Right-breast mammogram, medio-lateral oblique. 37 y/o patient.
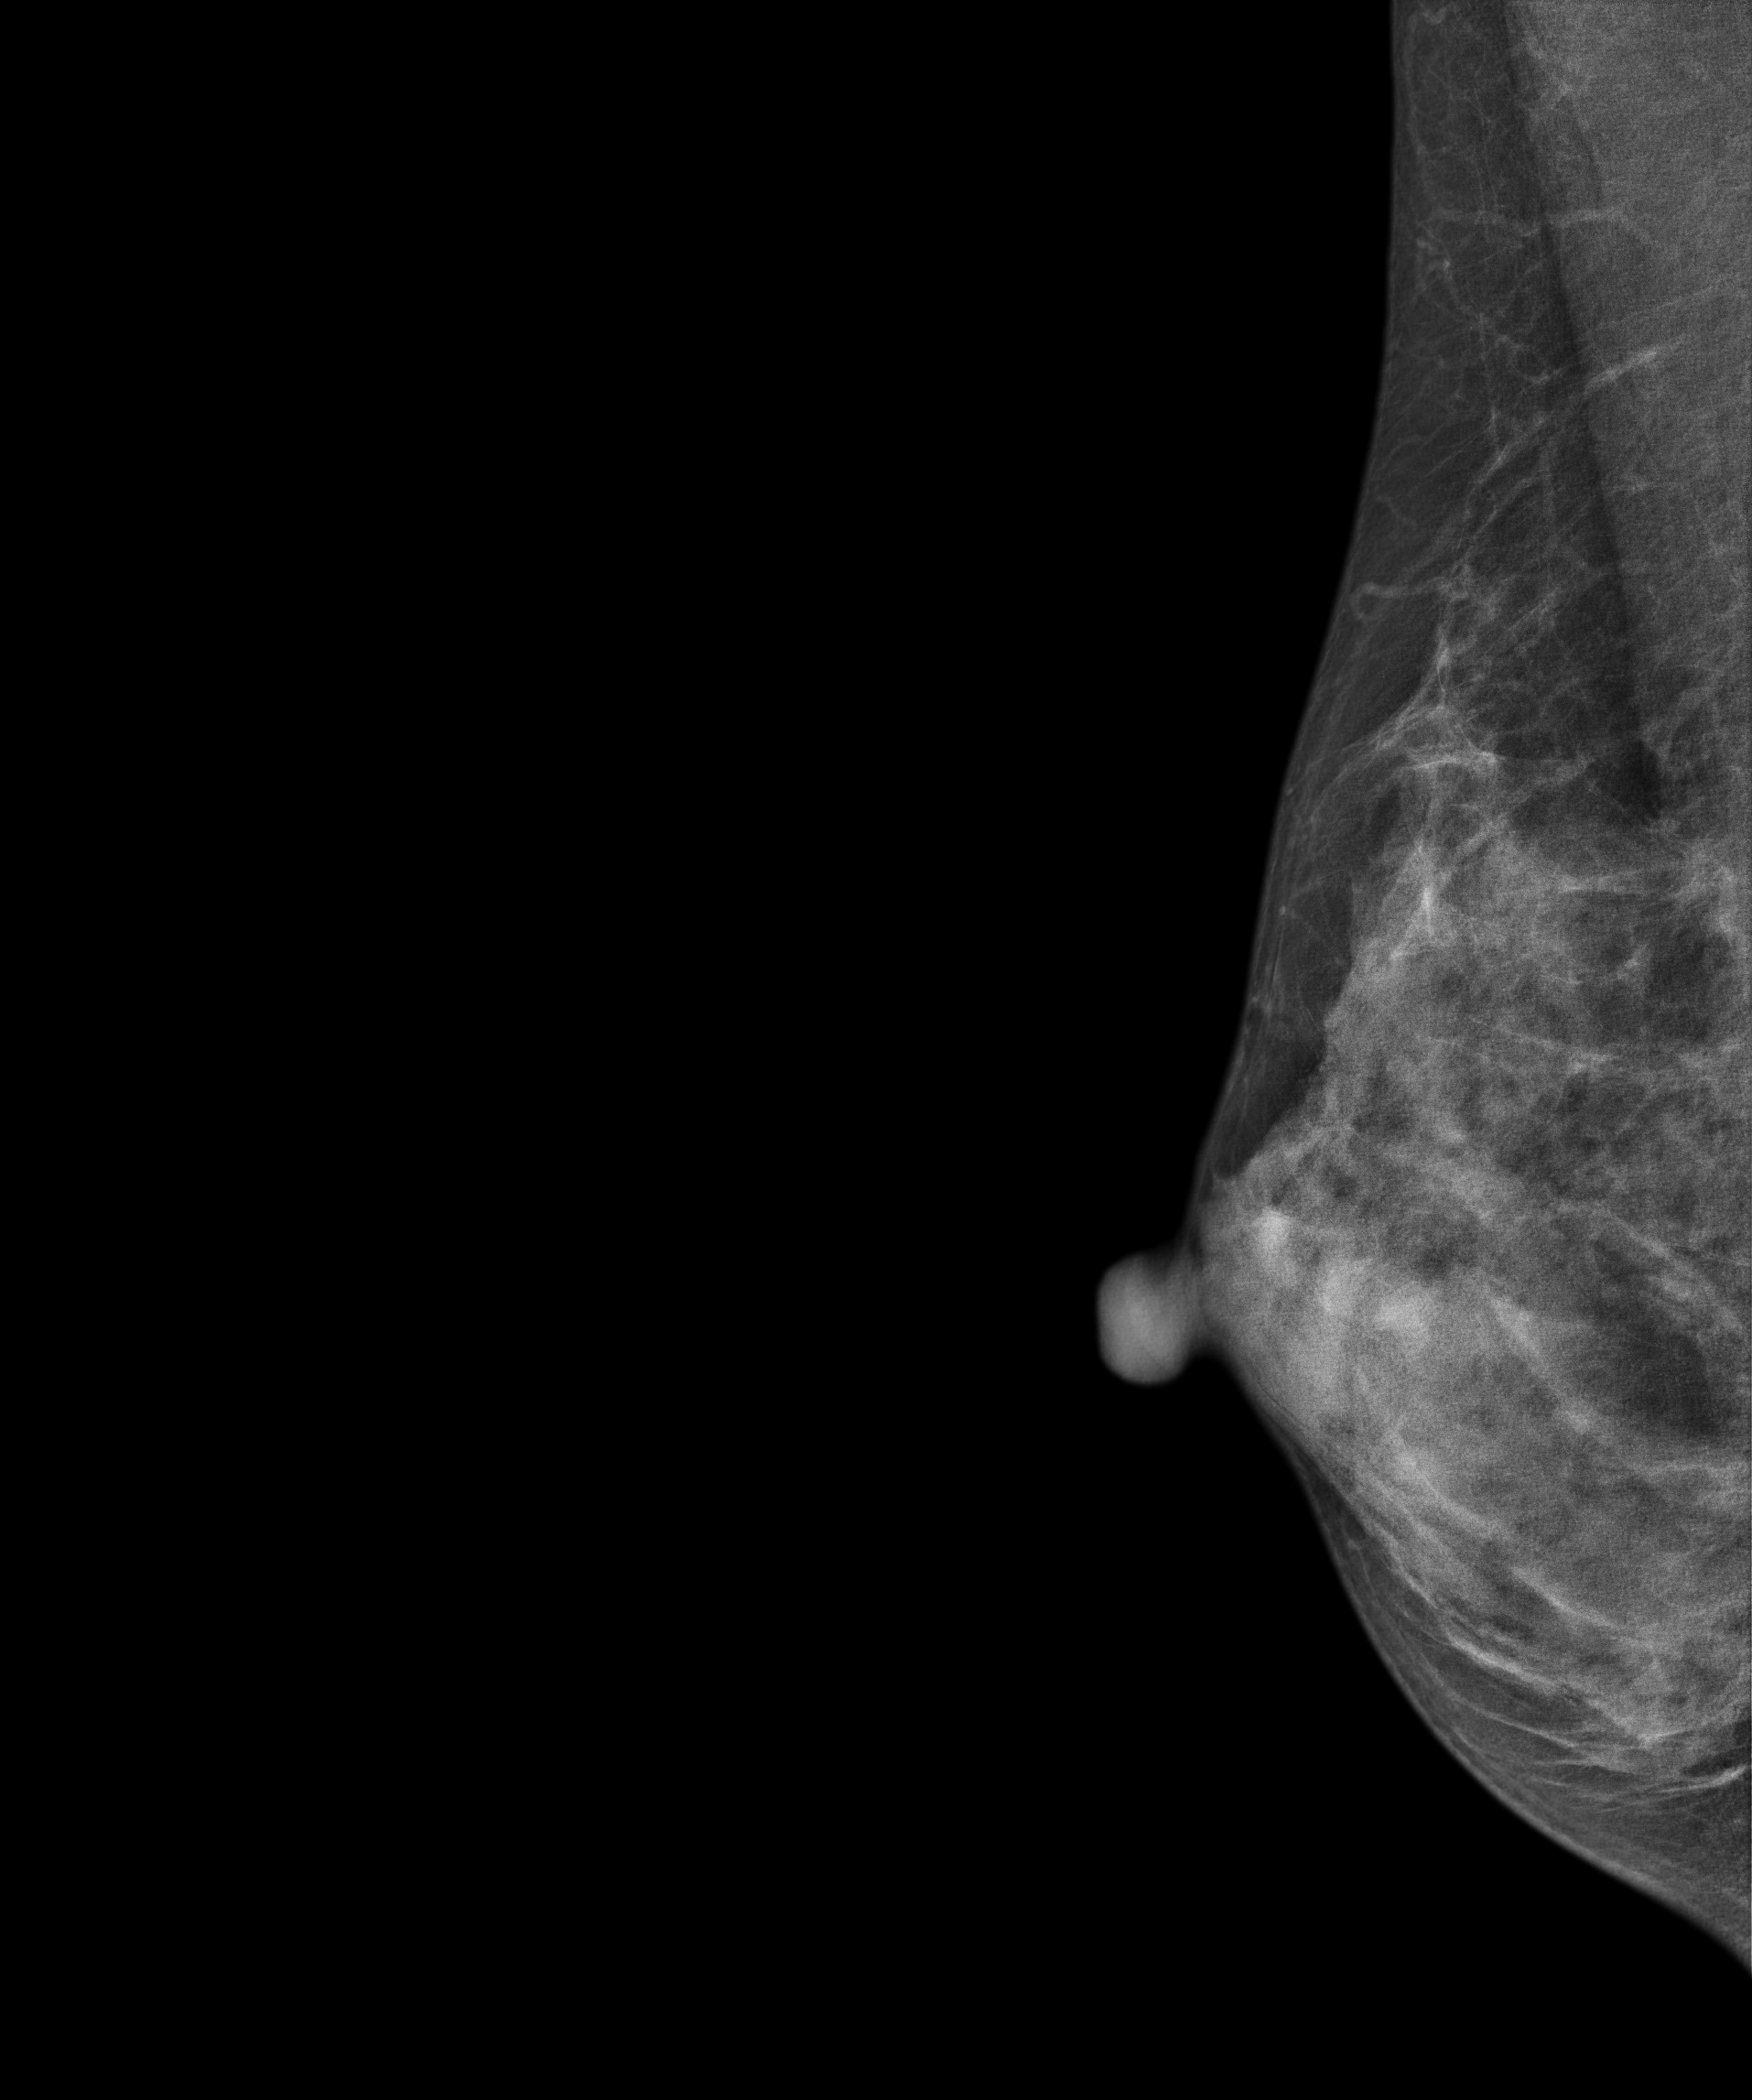
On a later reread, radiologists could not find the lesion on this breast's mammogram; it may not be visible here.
This breast has a mass, pathology-confirmed malignant. Molecular subtype: luminal B.